Left-breast mammogram, cranio-caudal. Patient age 56.
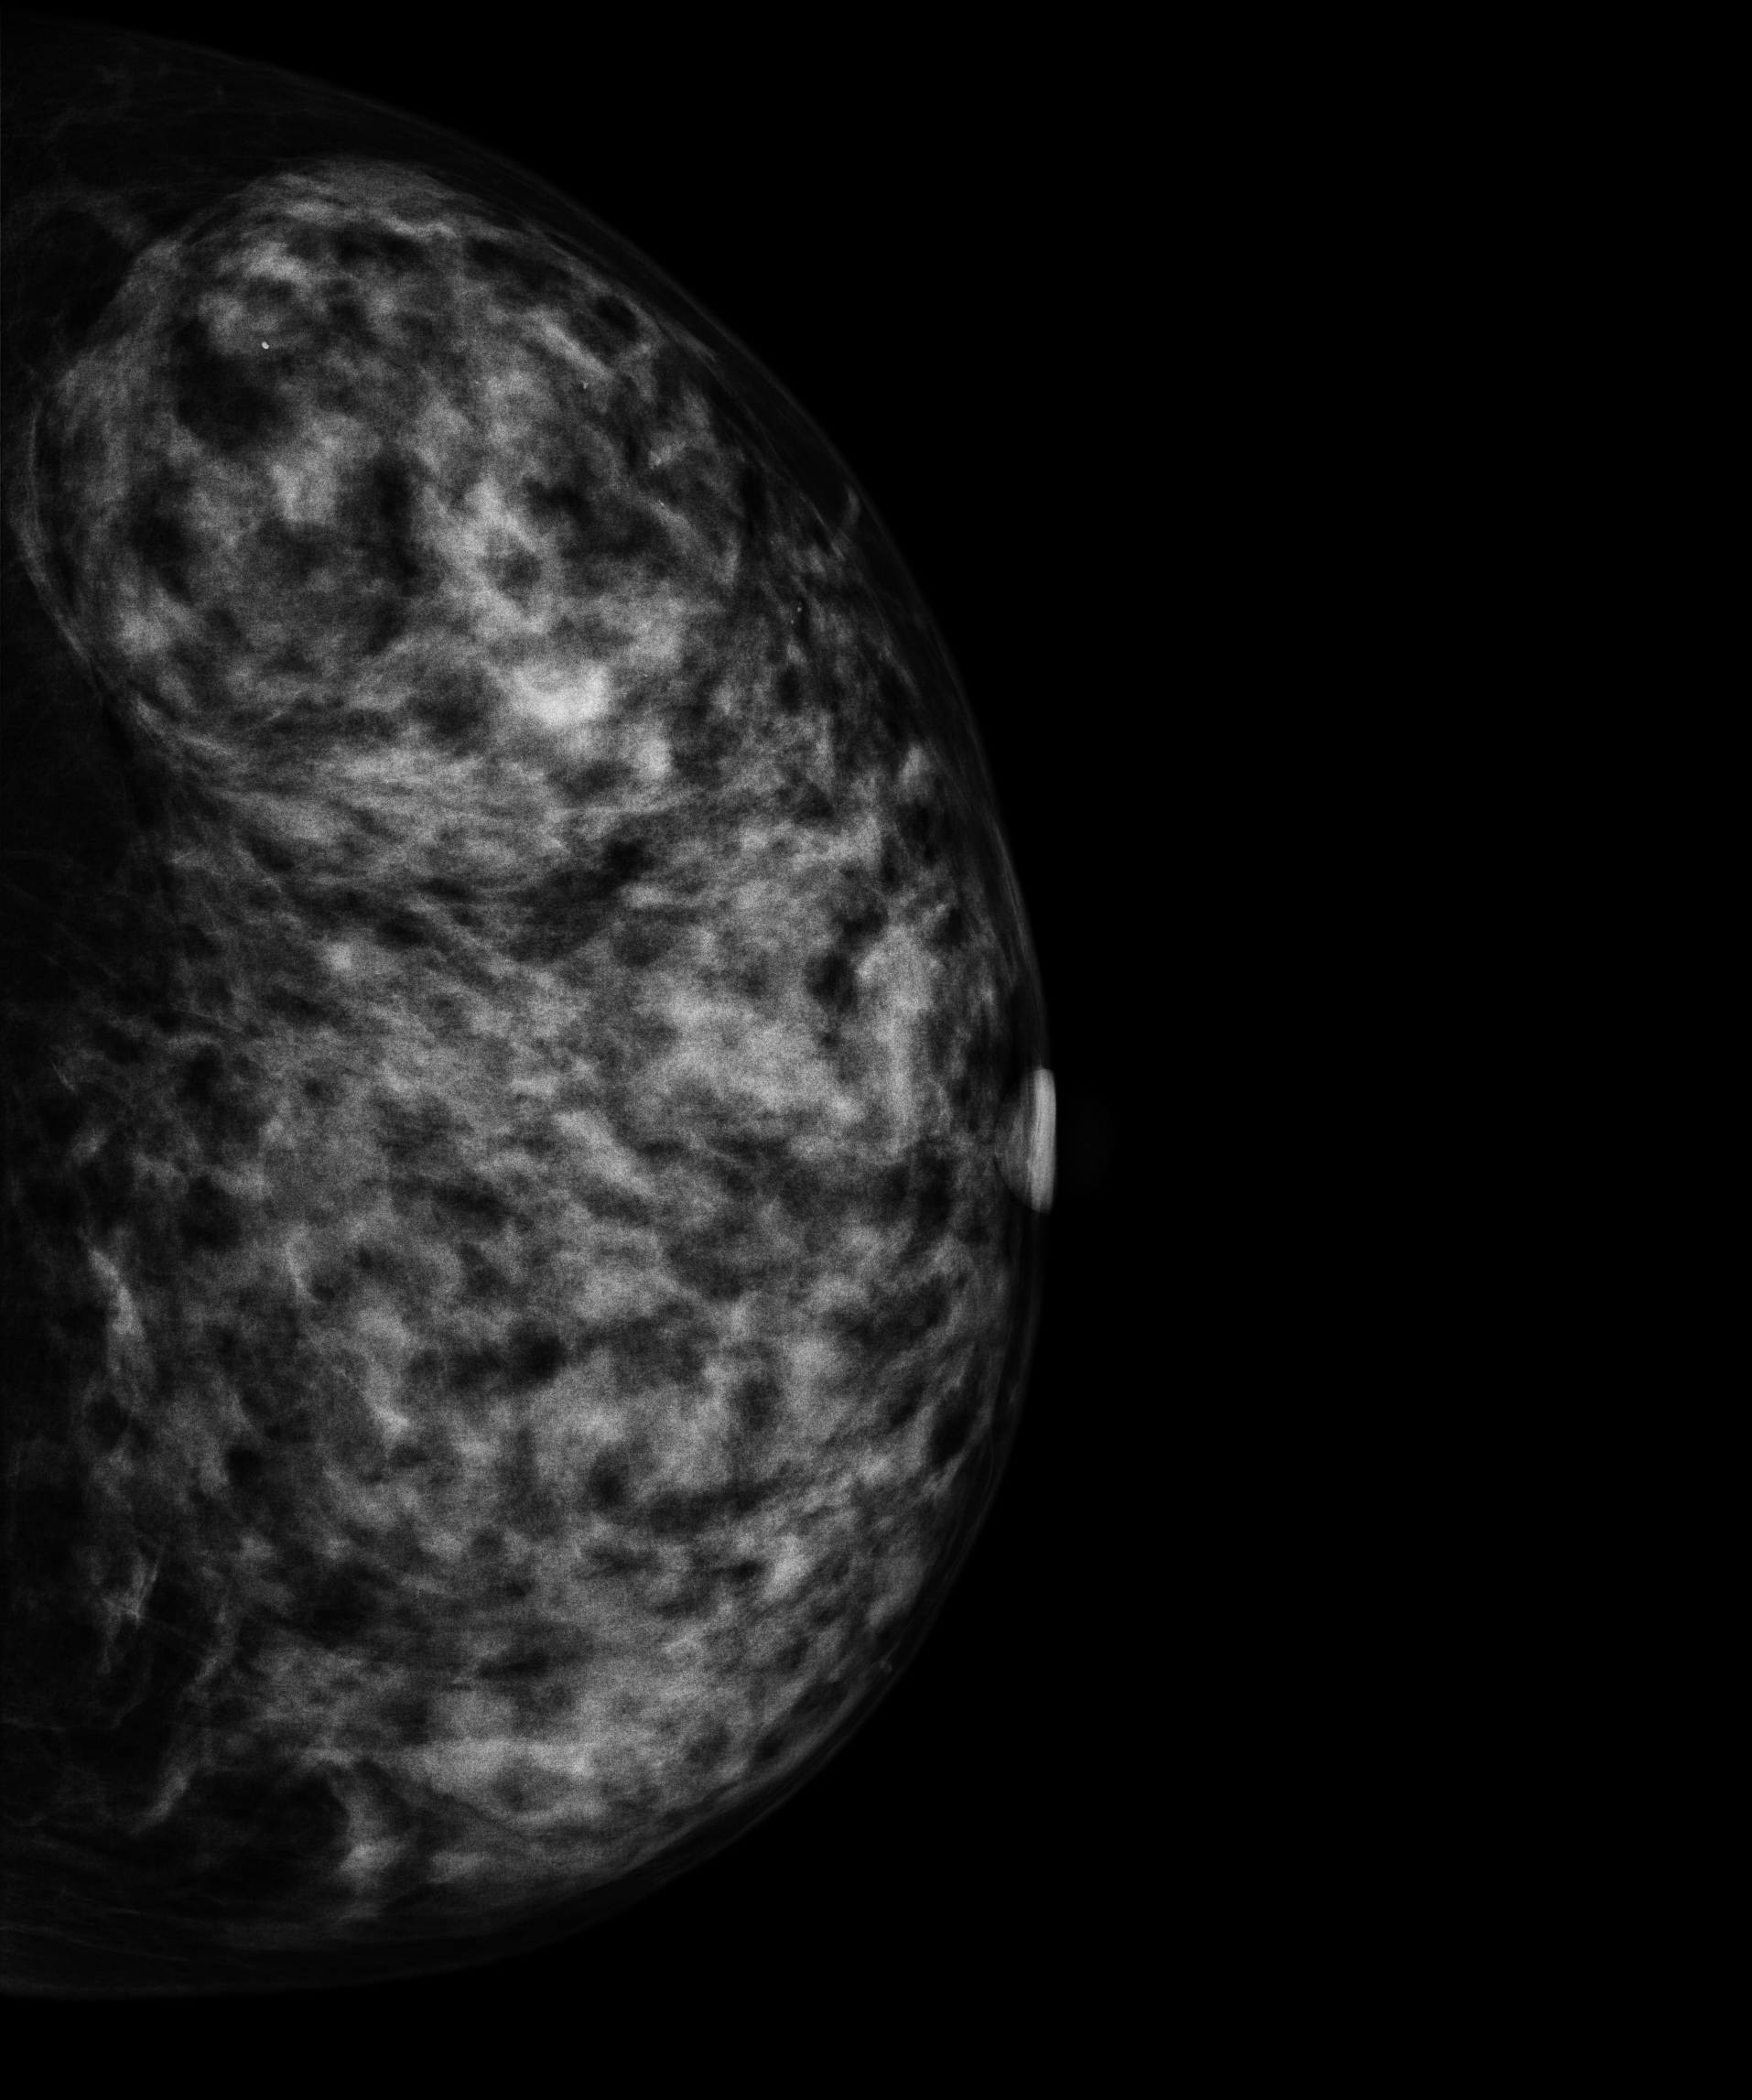
This breast has a mass, histologically confirmed malignant.